Mammogram, right breast, MLO view. Patient age 57.
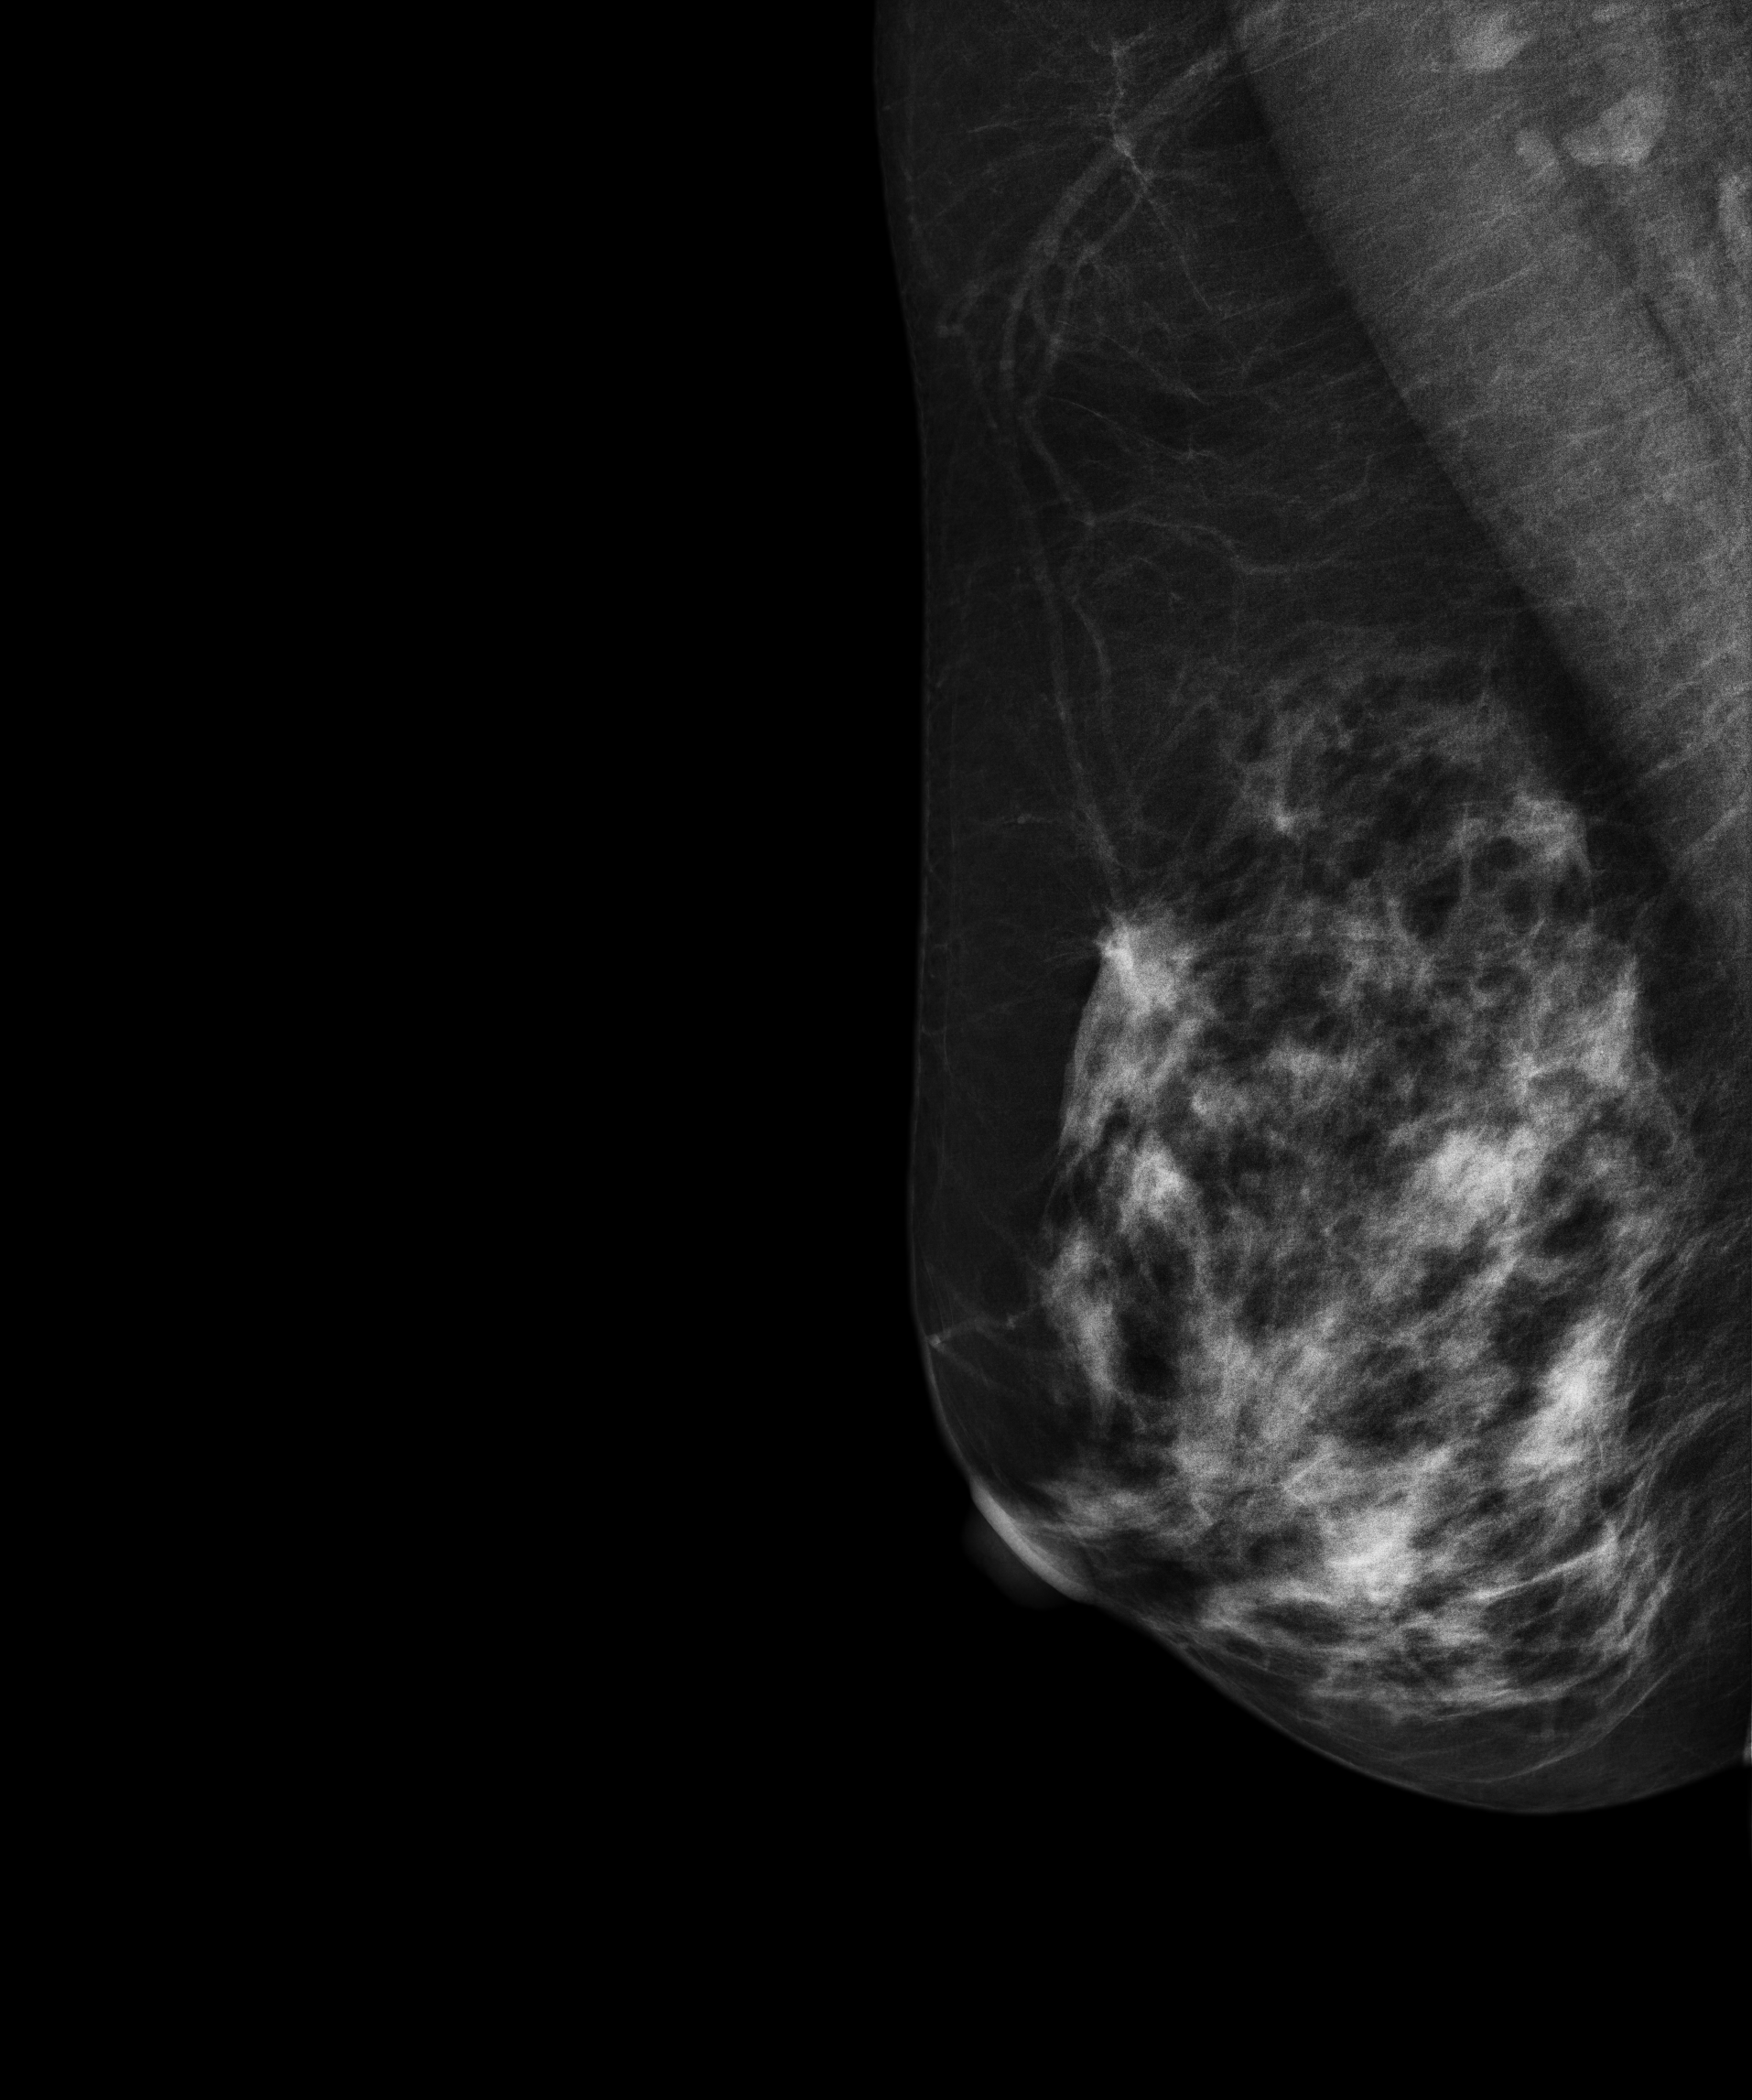
Contralateral breast — no documented abnormality on this side.